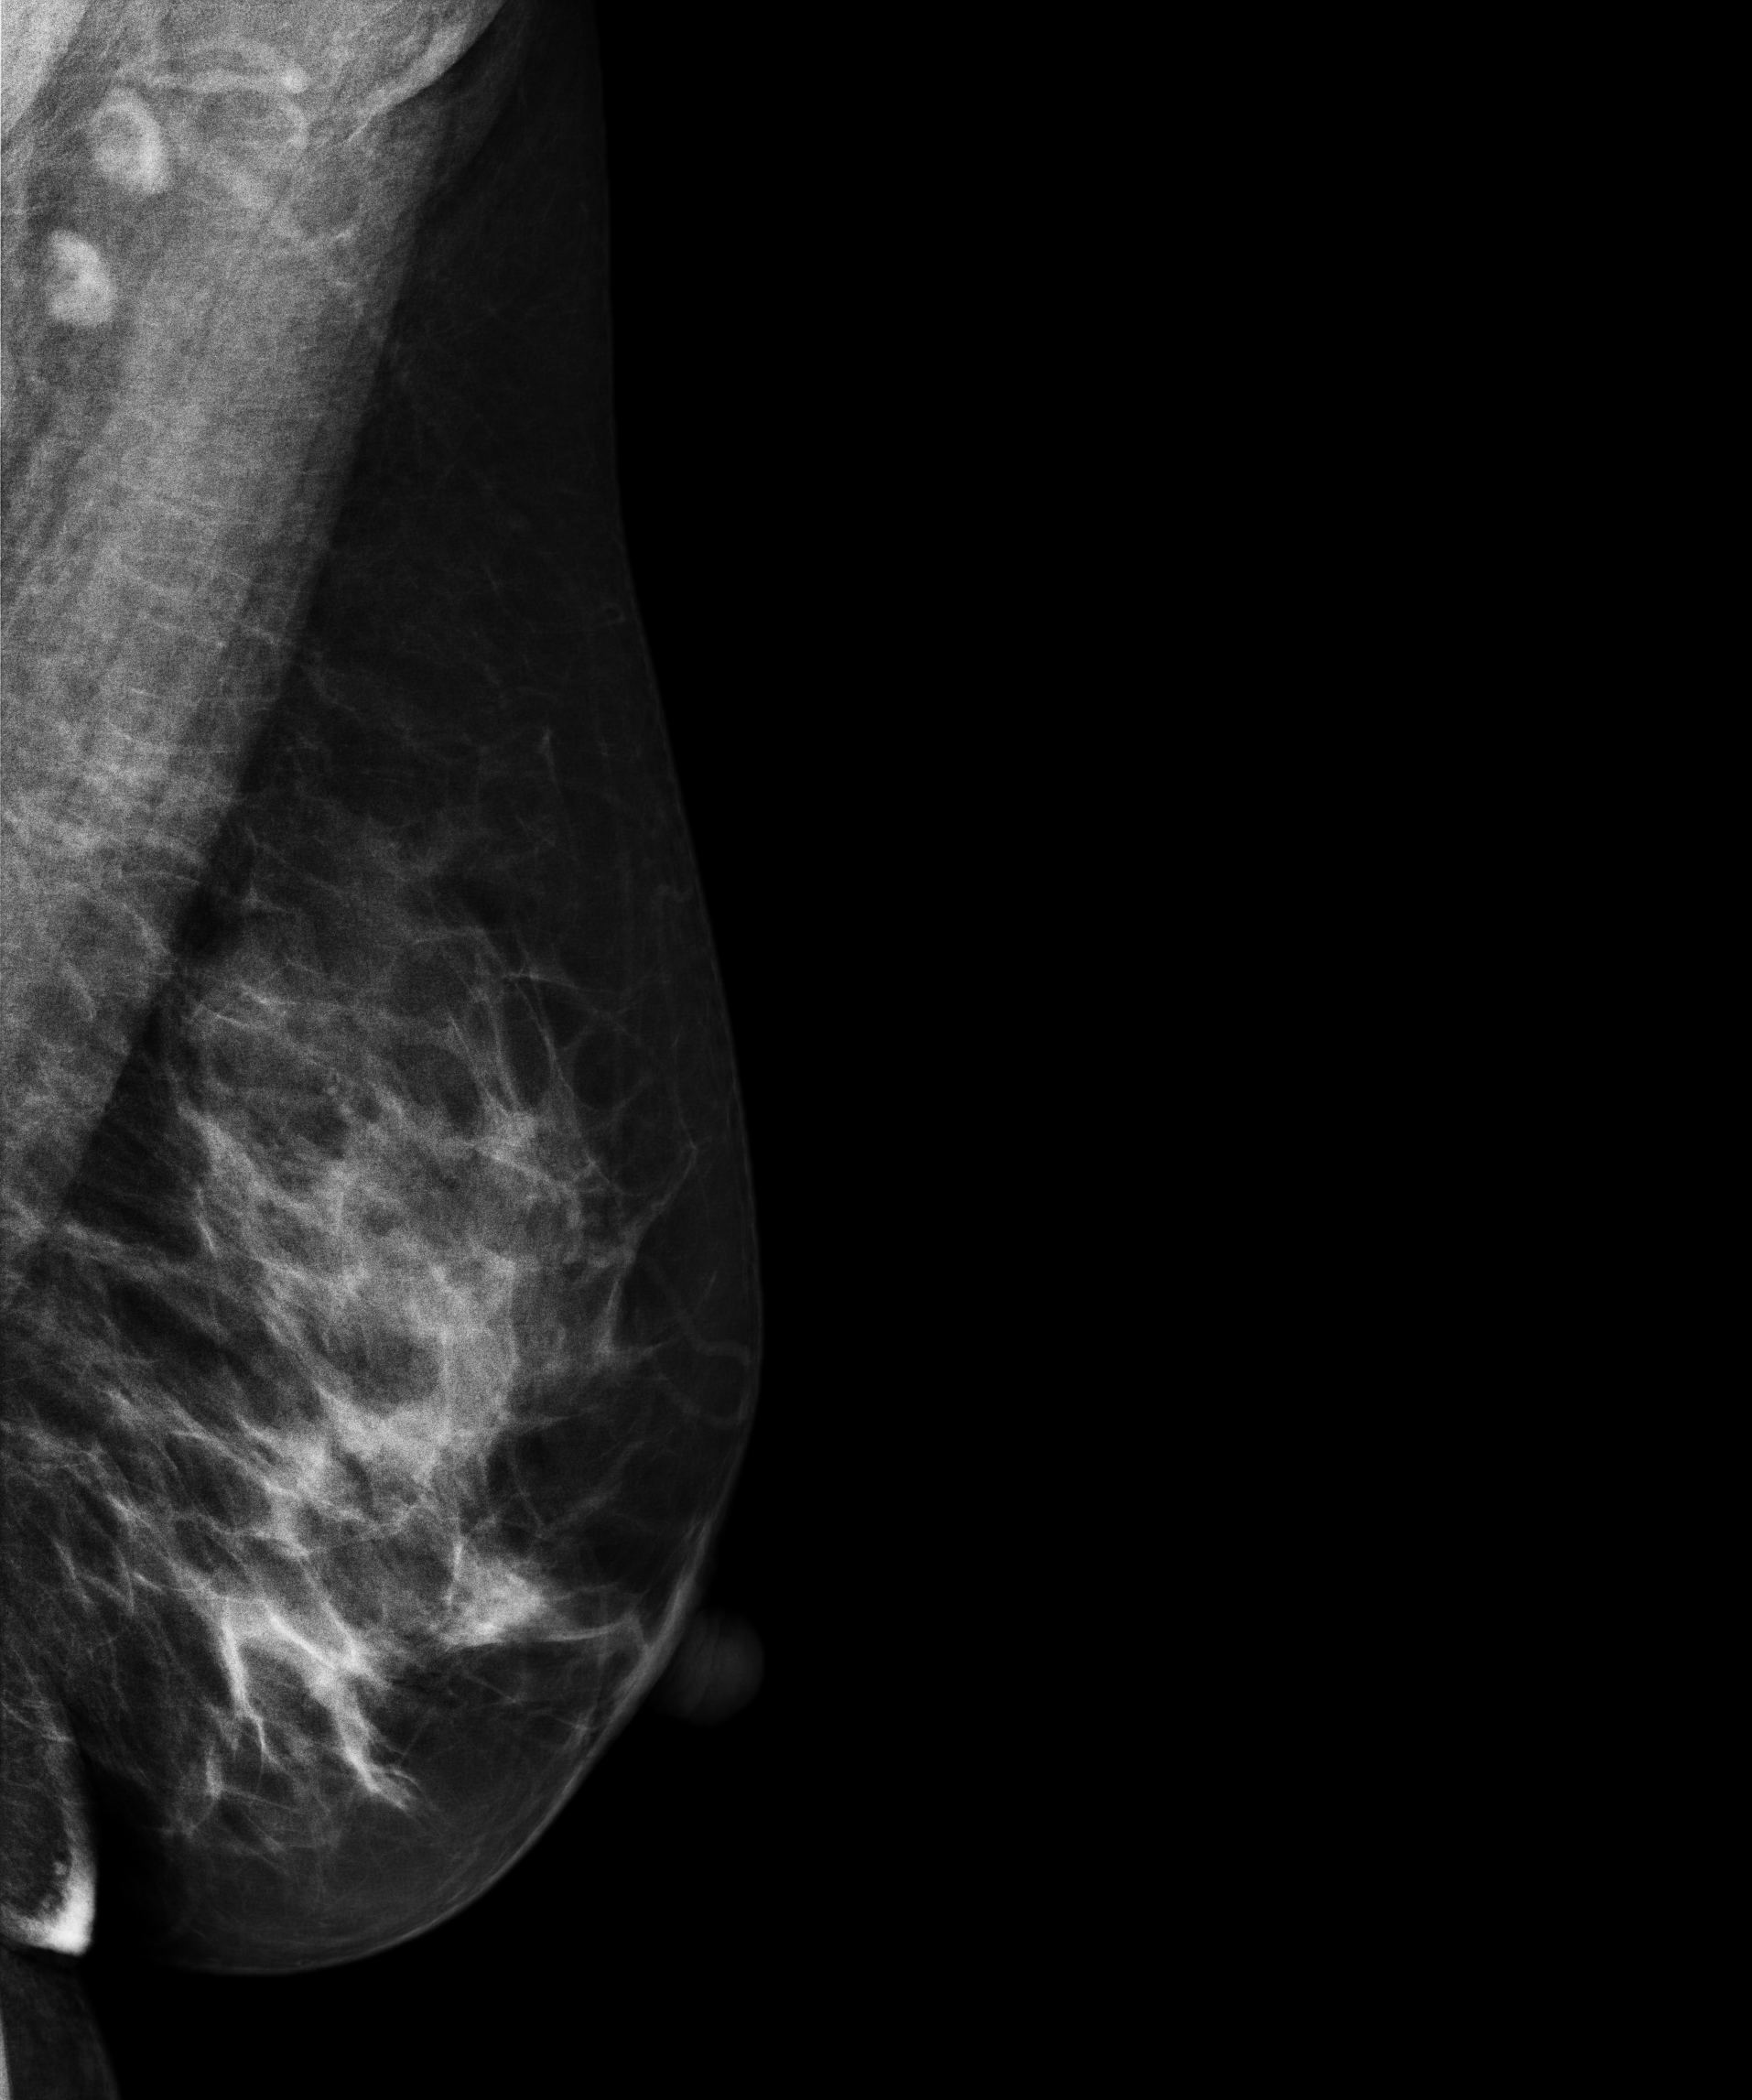
Left-breast mammogram, MLO. 46 y/o patient.
Contralateral breast — no documented abnormality on this side.